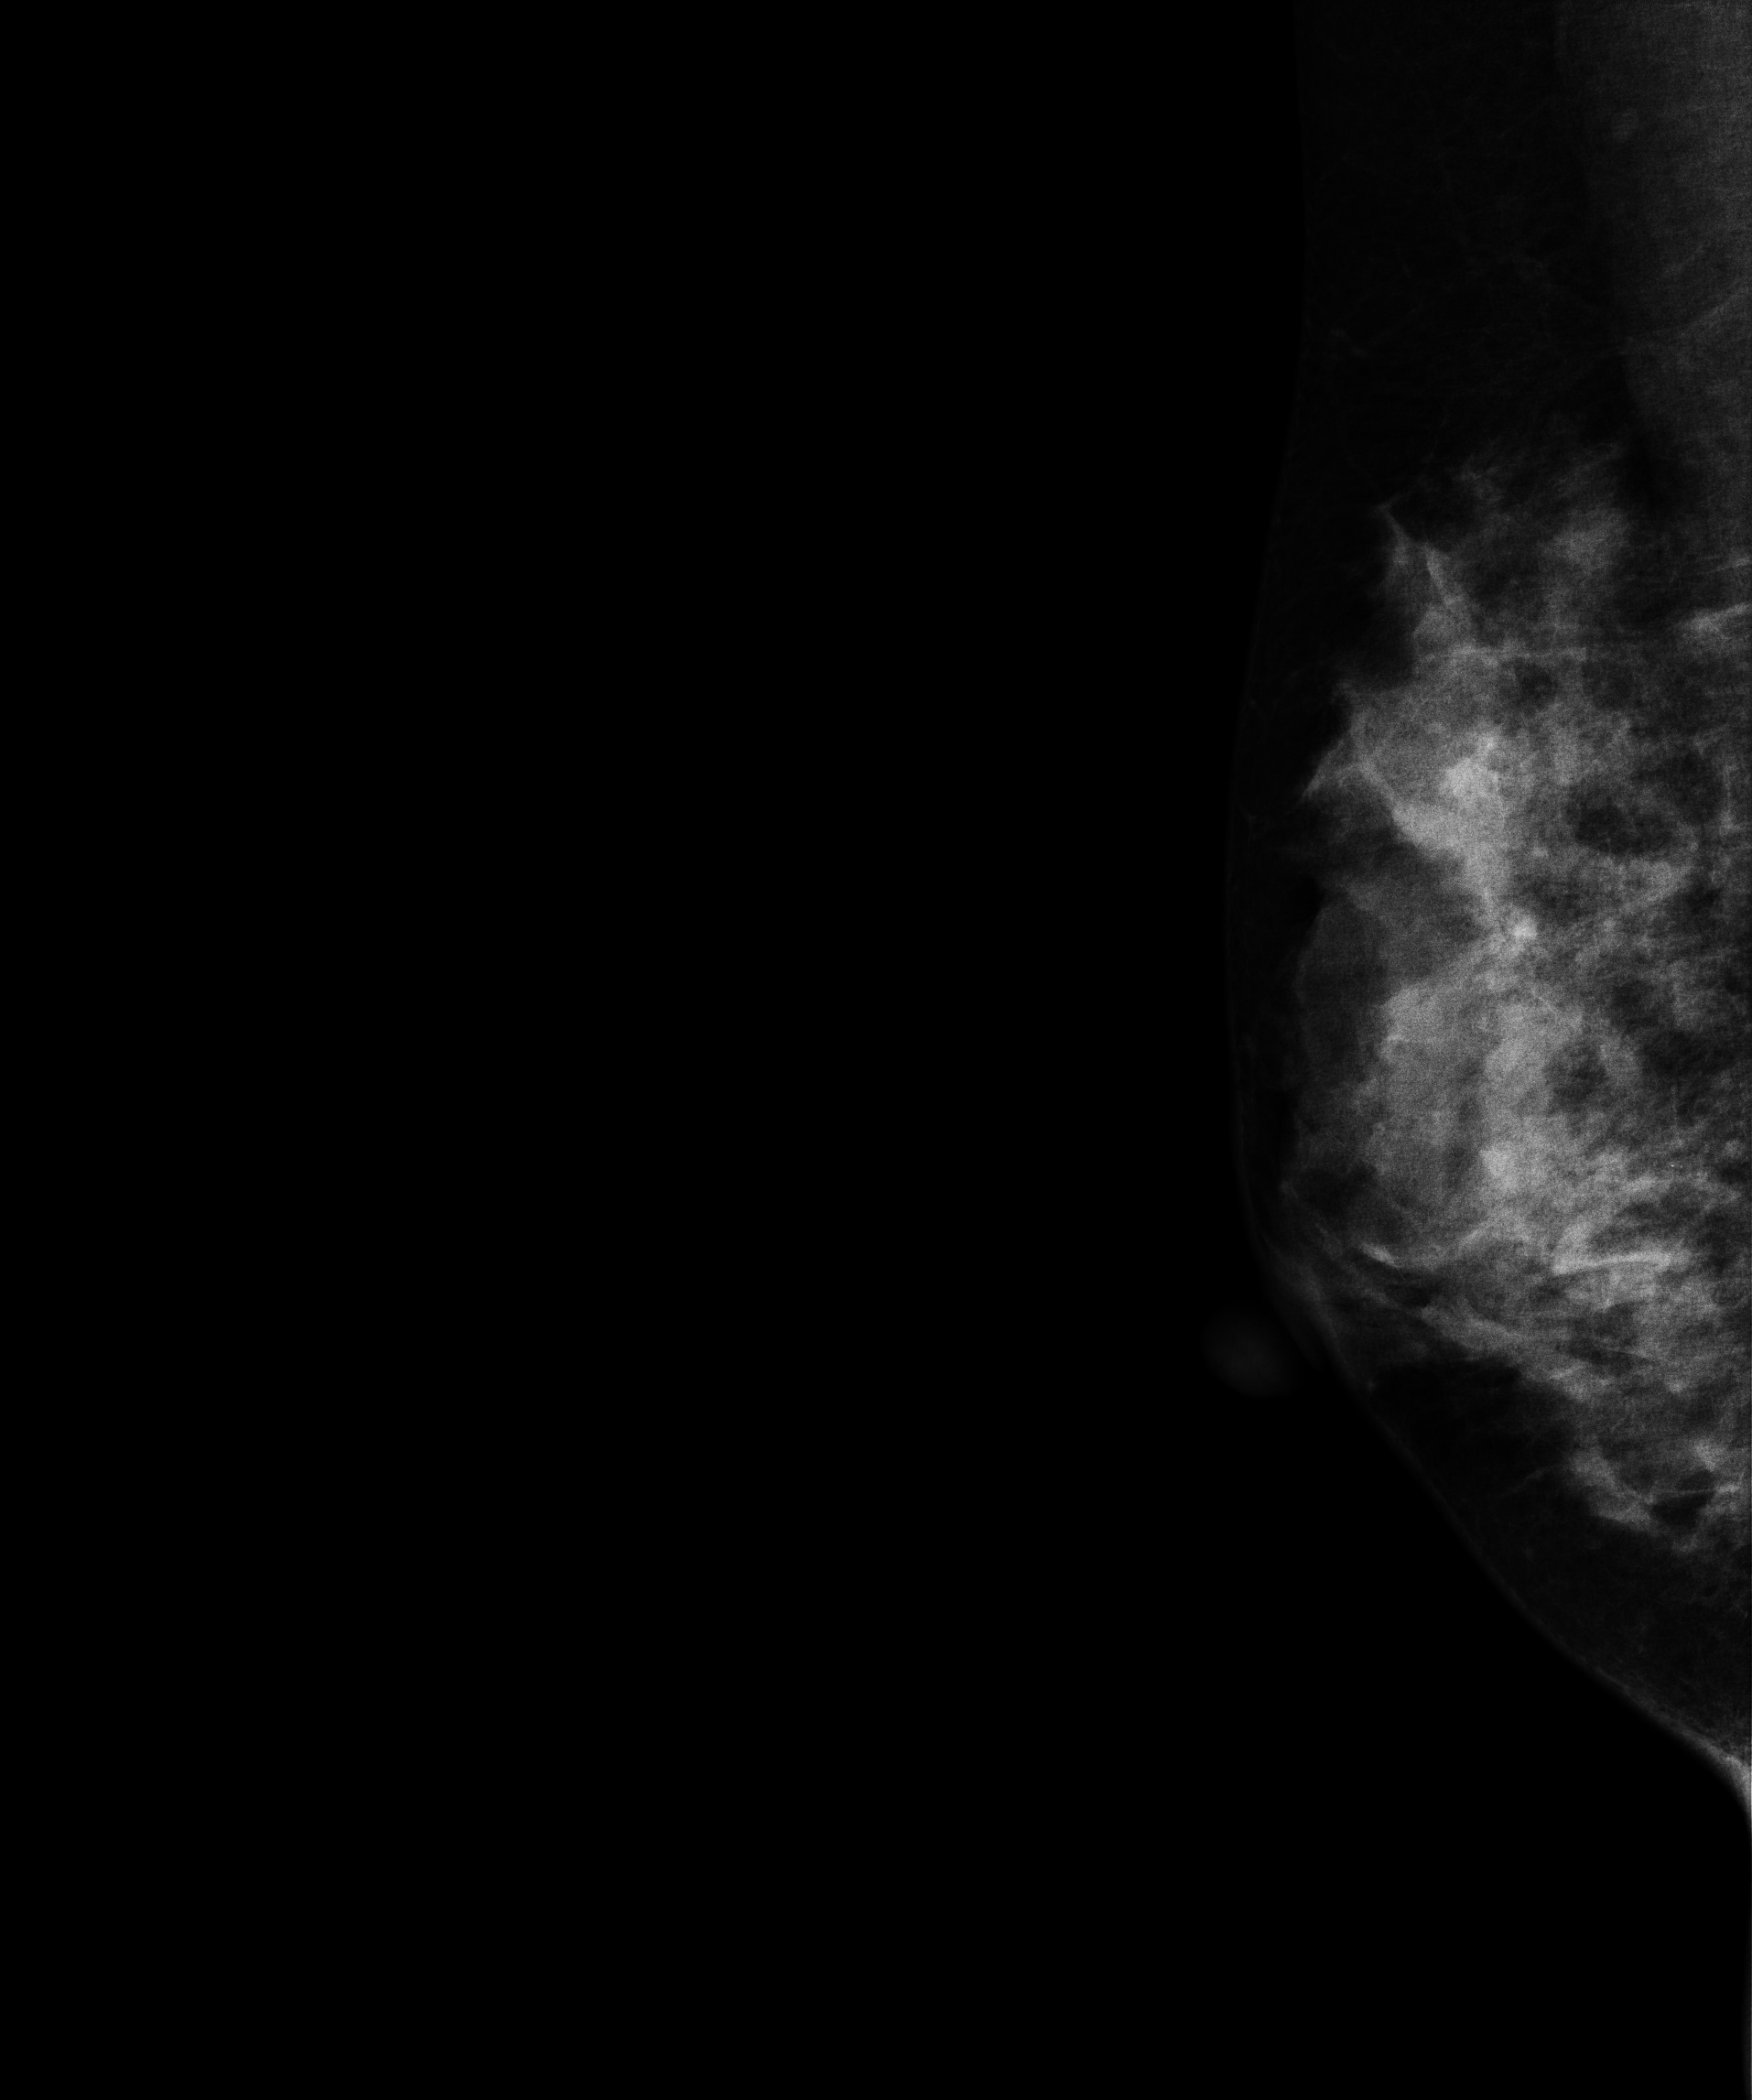
Mammogram, right breast, MLO view. 37-year-old patient.
Contralateral breast — no documented abnormality on this side.